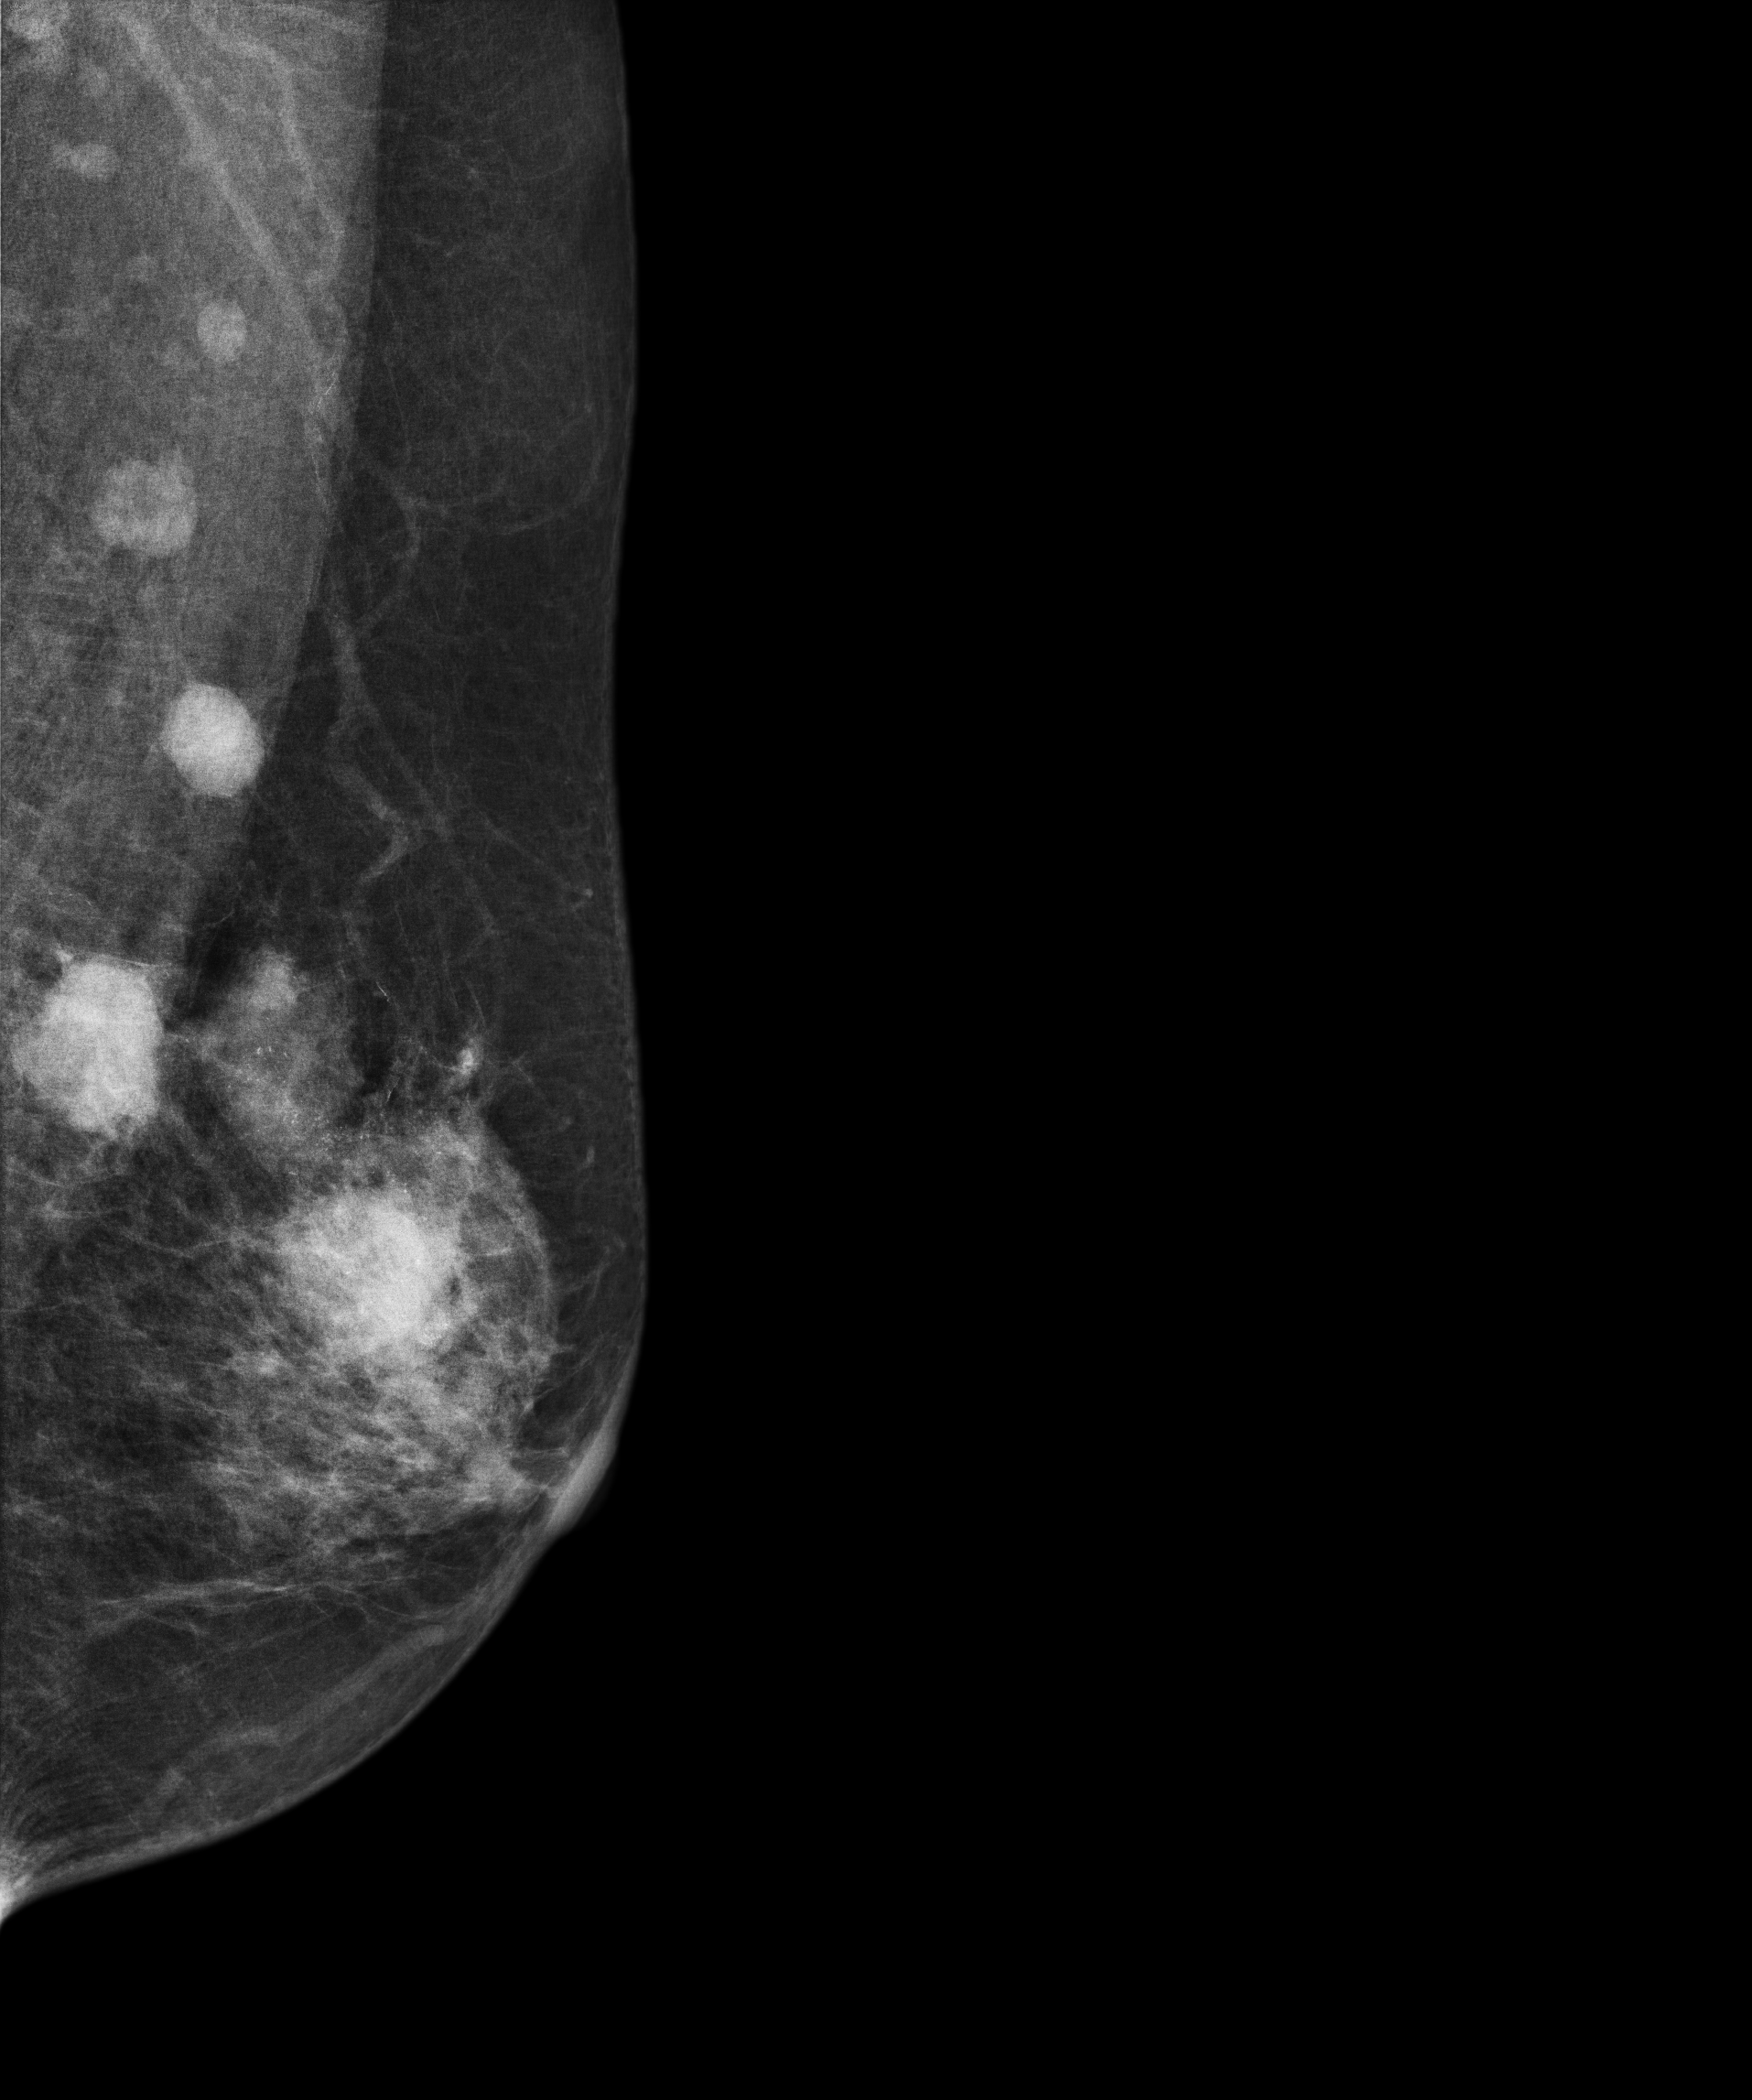
Left-breast mammogram, MLO. 72-year-old patient.
This breast has a mass and calcifications, histologically confirmed malignant. Molecular subtype: luminal B.